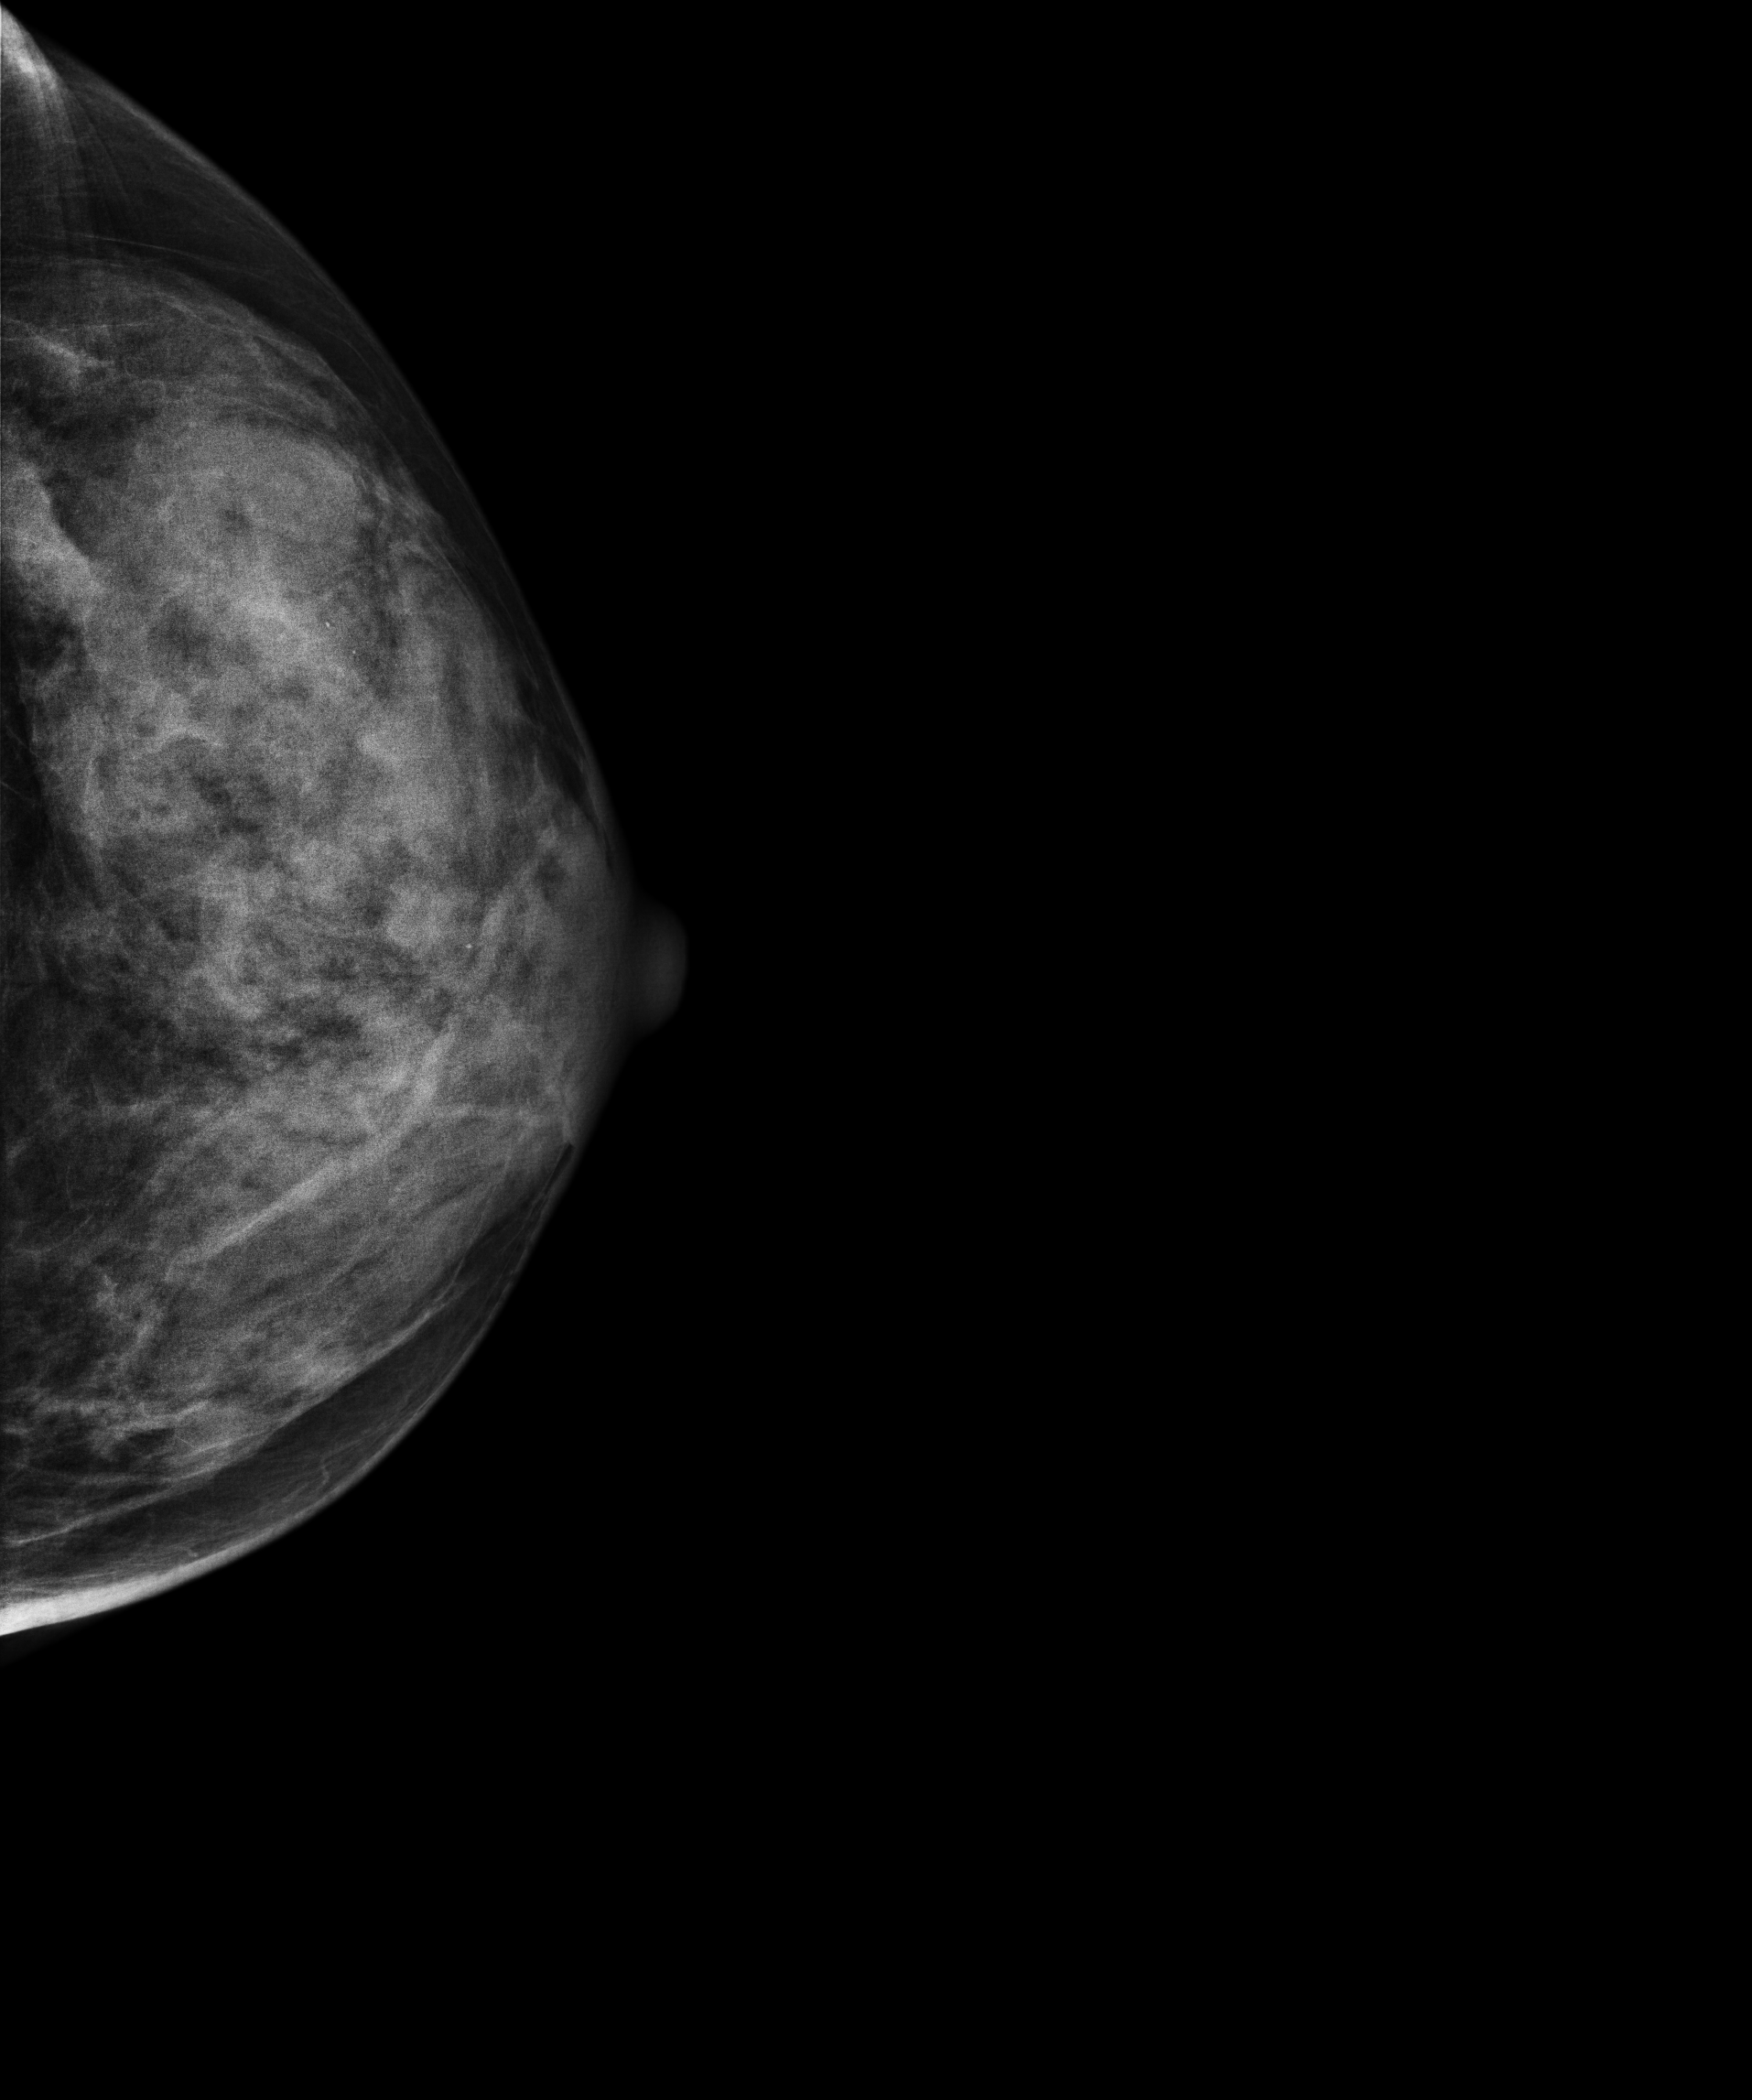
Left-breast mammogram, CC. 48 y/o patient.
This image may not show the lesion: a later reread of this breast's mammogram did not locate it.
This breast has a mass, biopsy-proven benign.